CC mammogram of the left breast. 59-year-old patient.
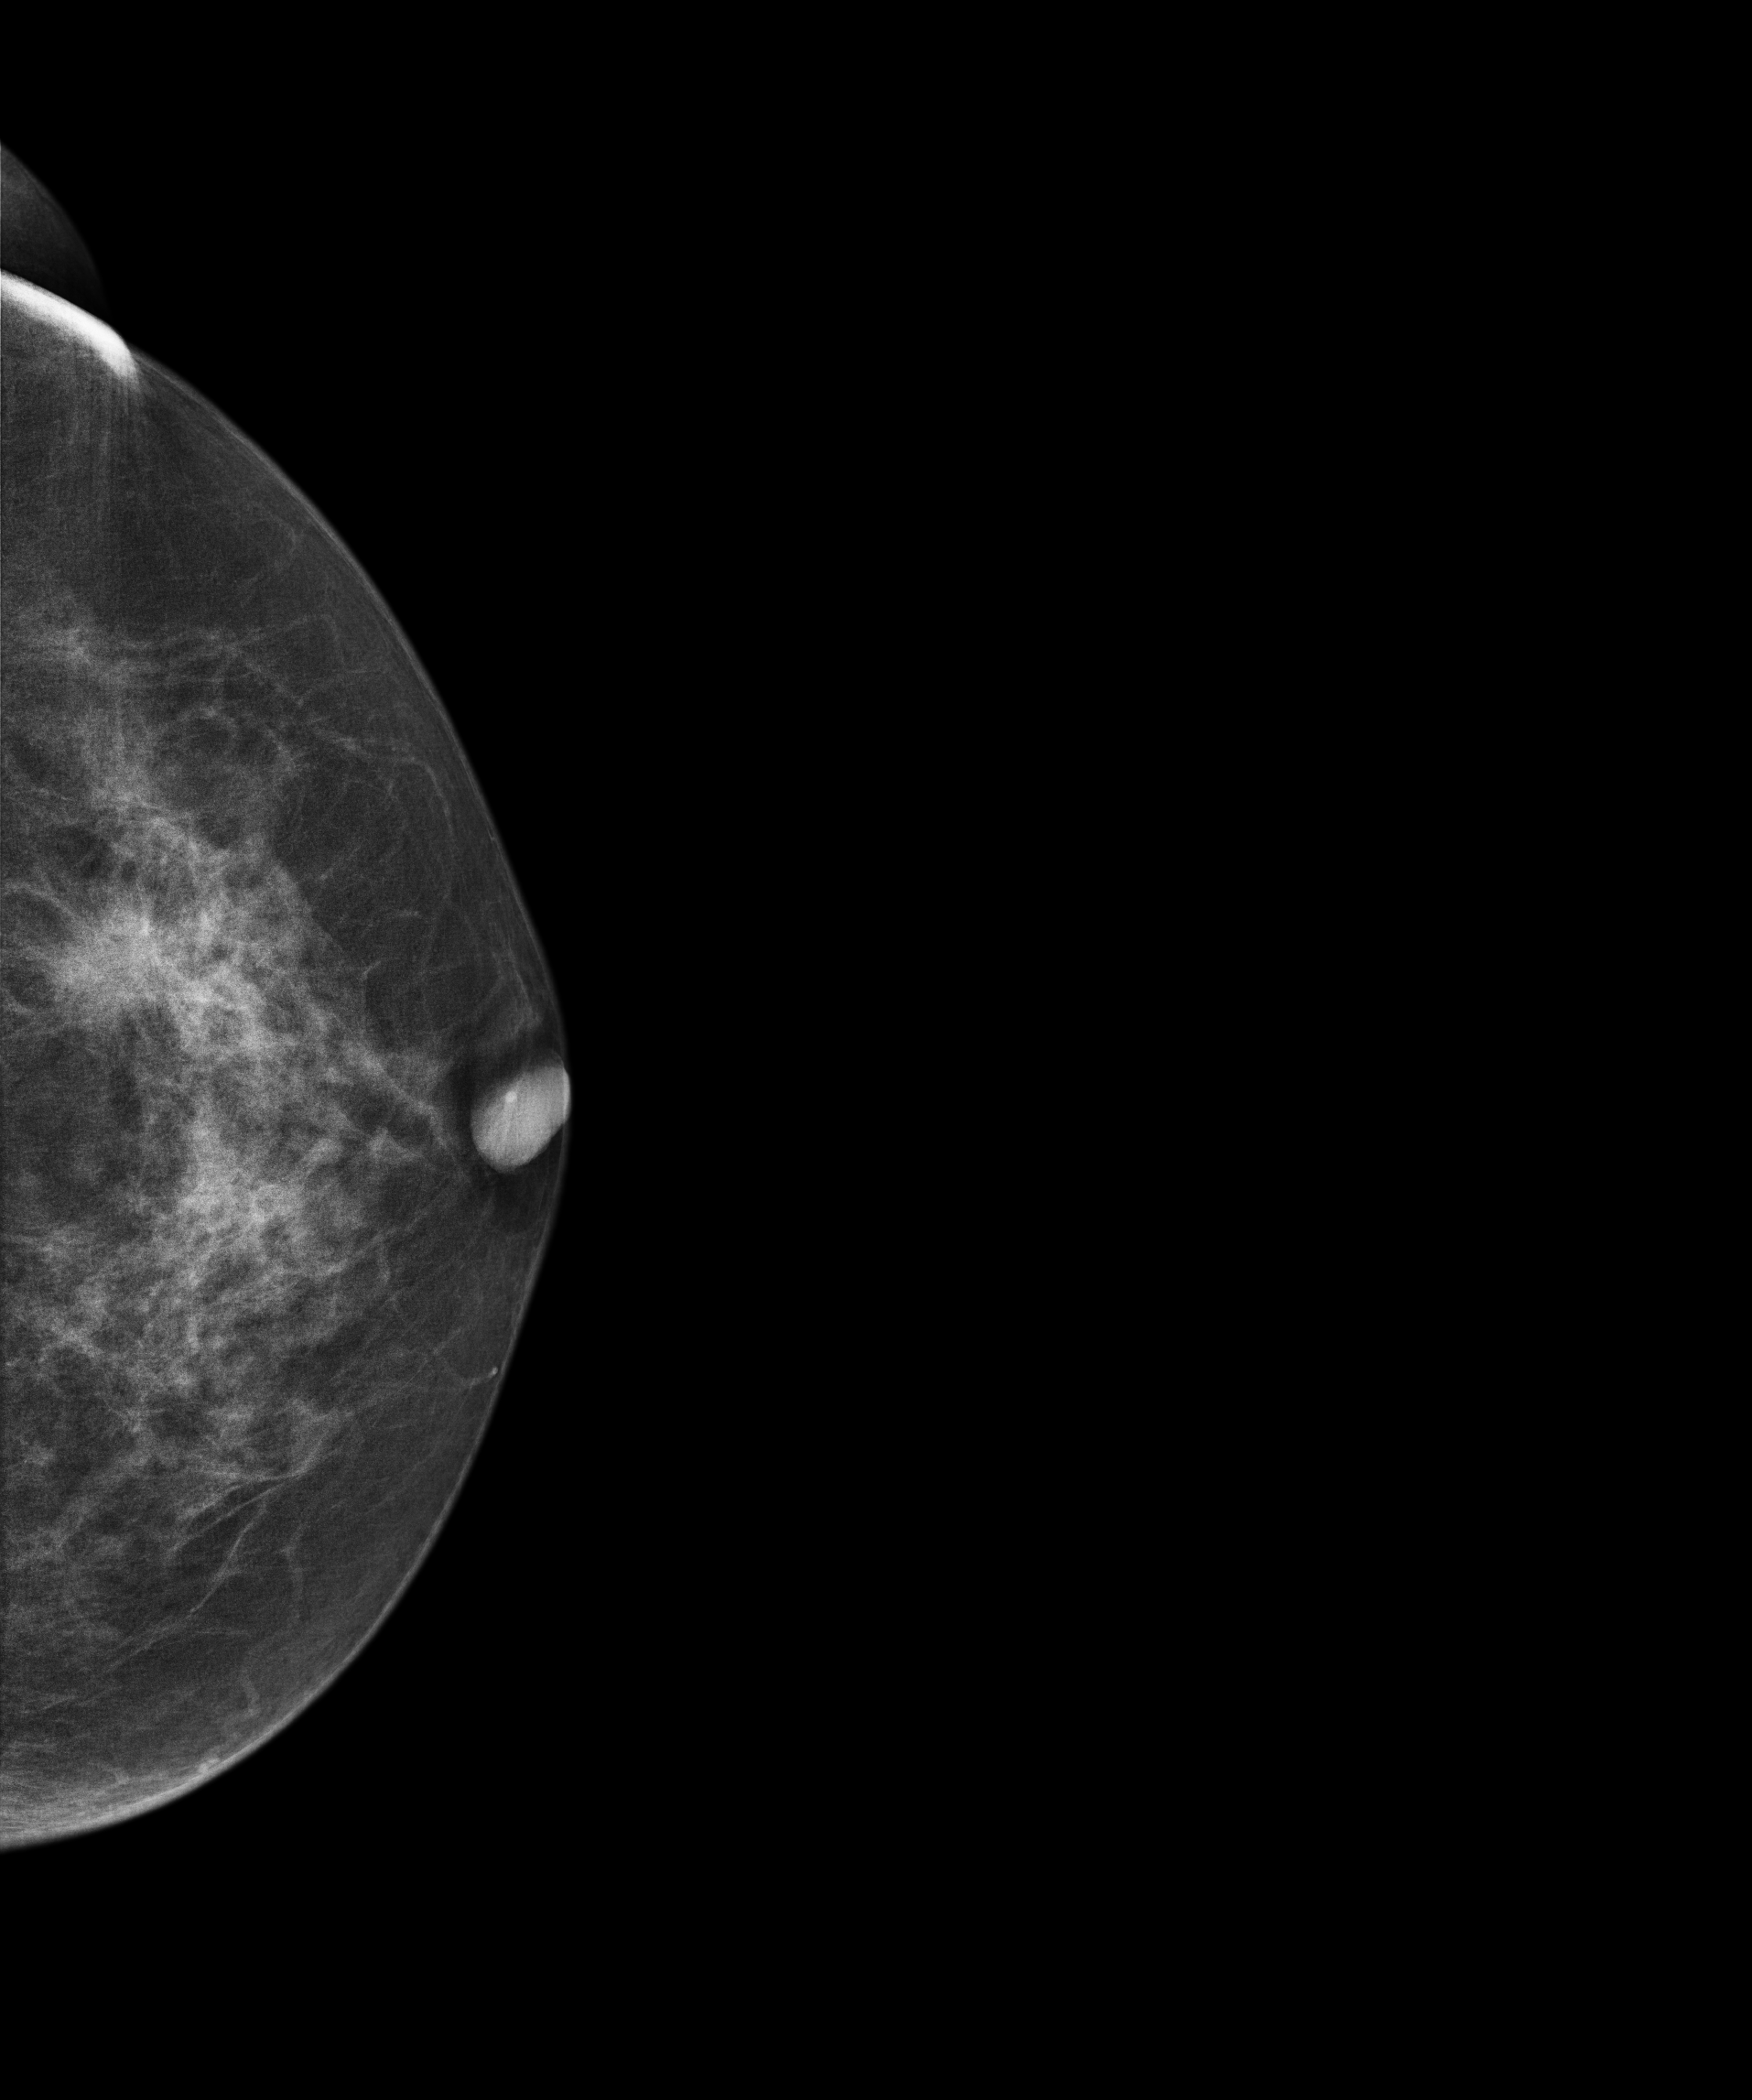
This breast has a mass, histologically confirmed malignant. Molecular subtype: luminal A.